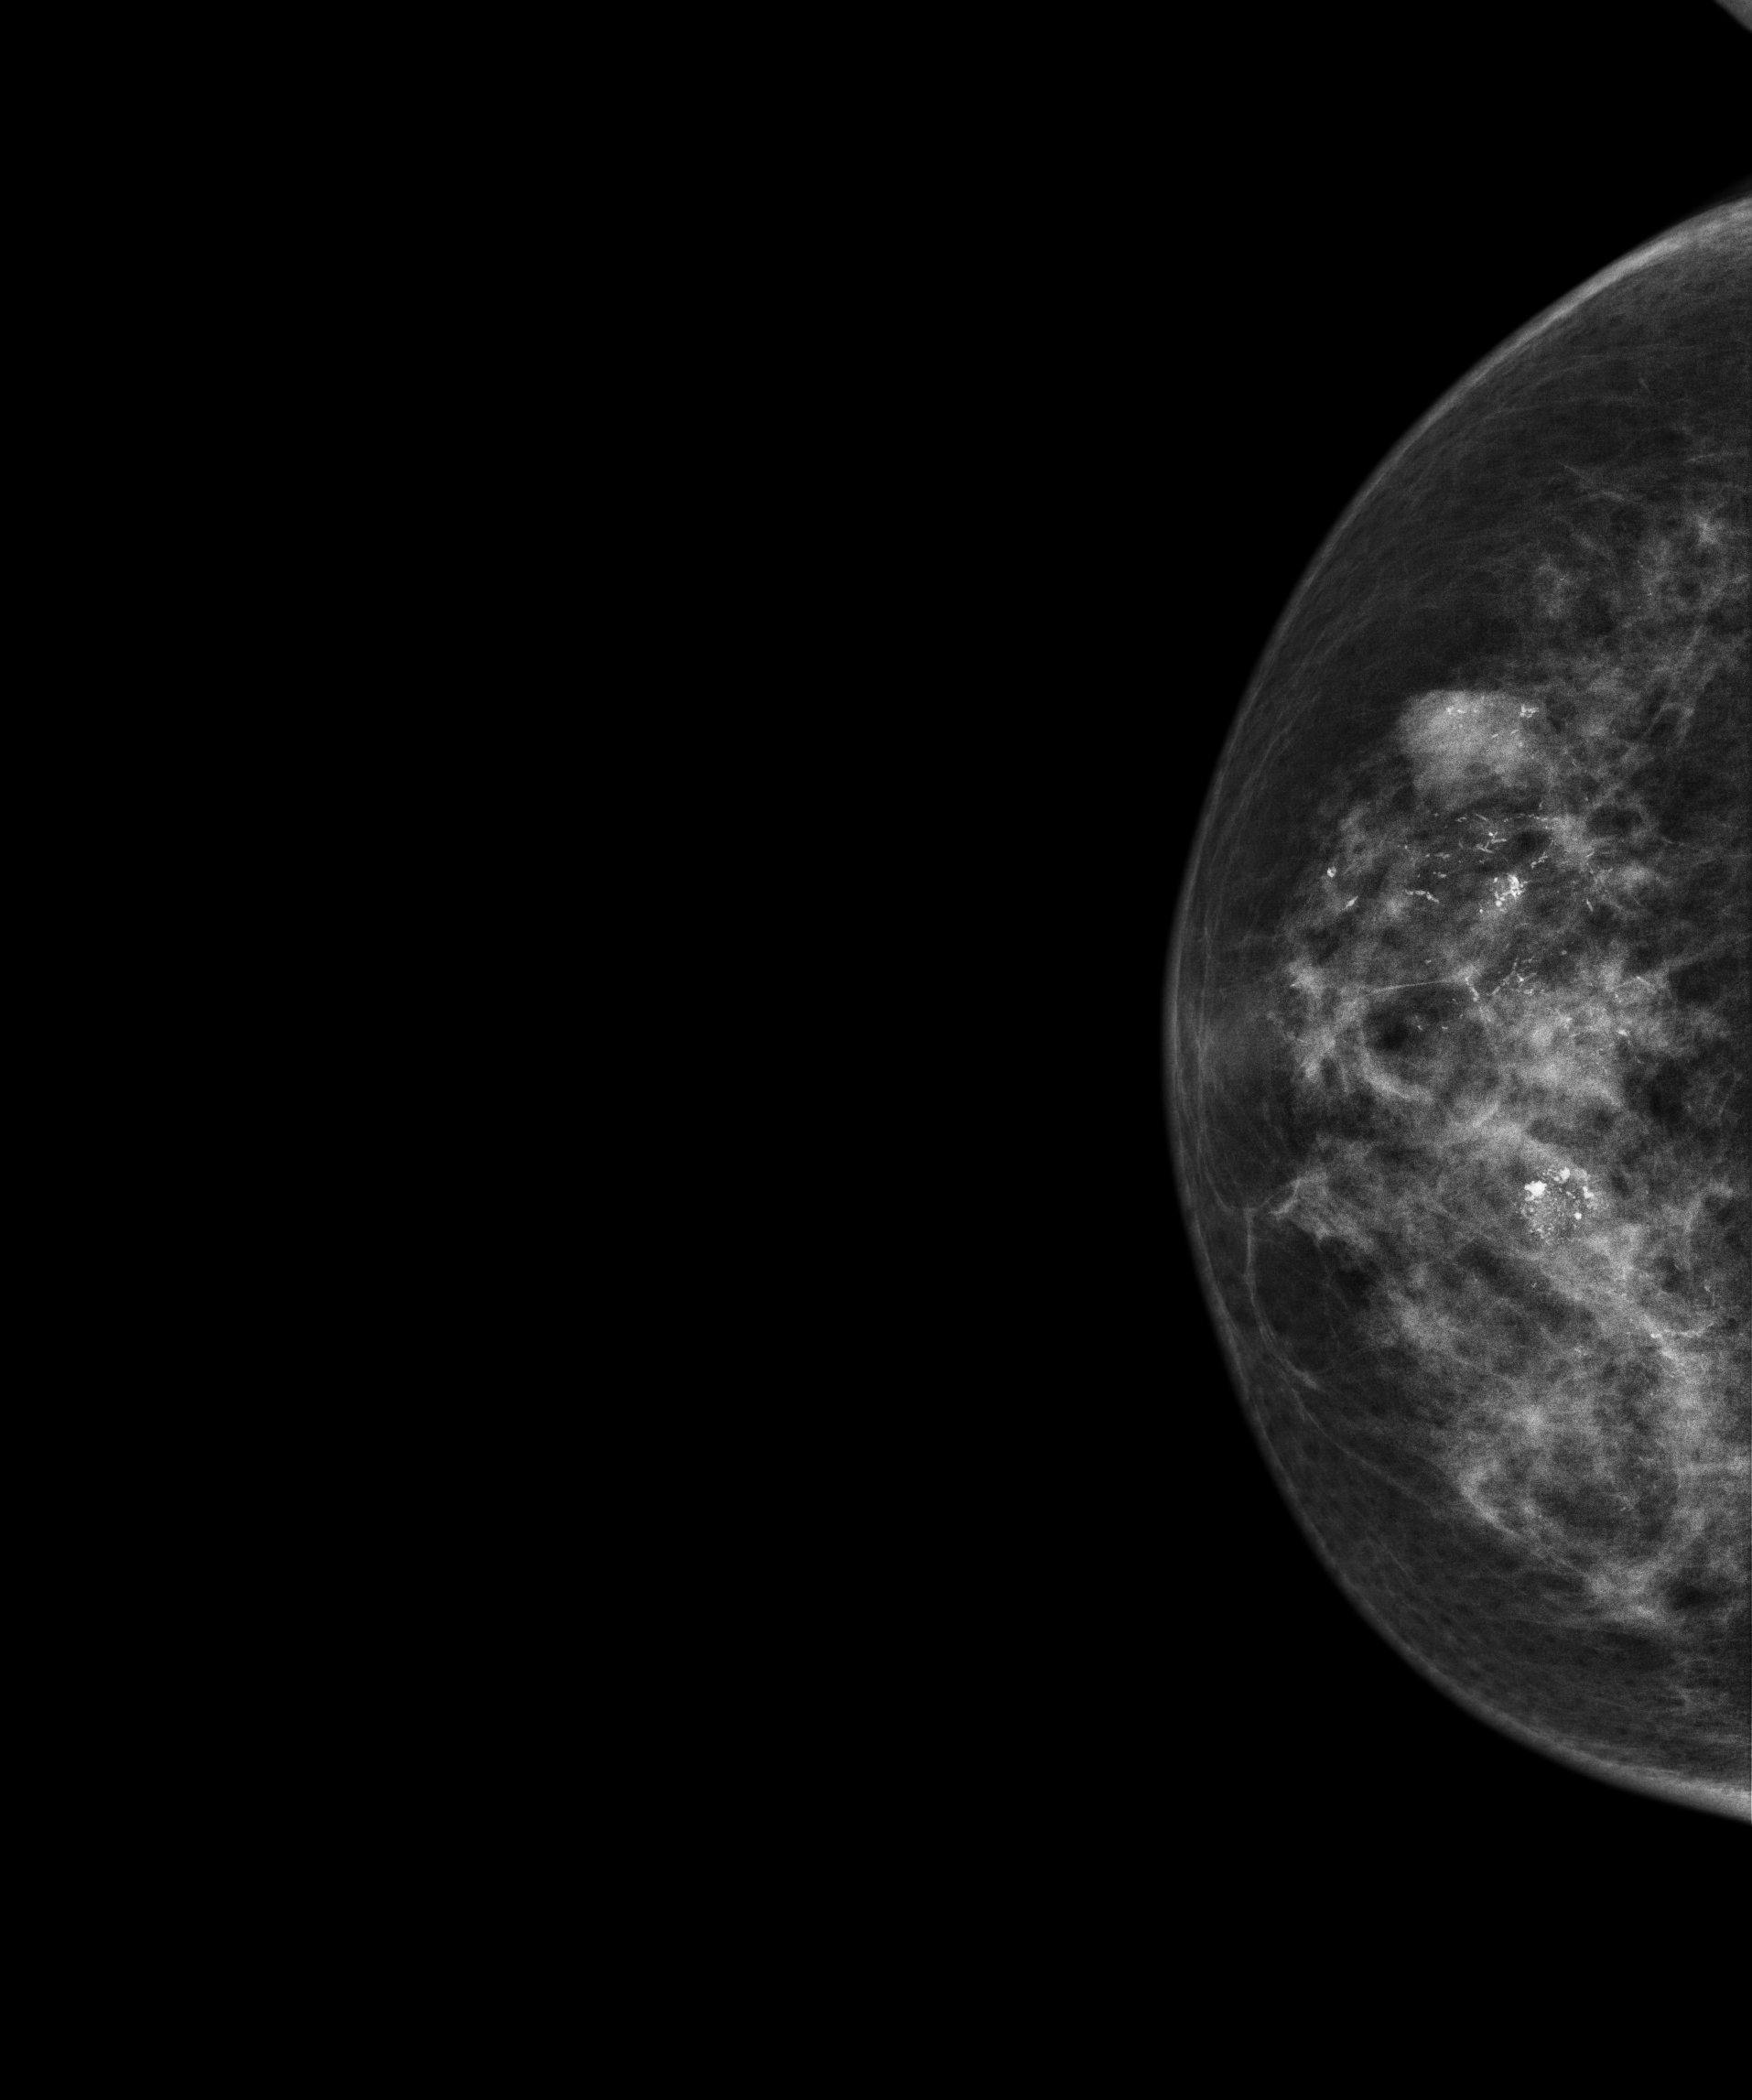
Mammogram, right breast, CC view. 62-year-old patient.
This breast has a mass and calcifications, histologically confirmed malignant. Molecular subtype: HER2-enriched.